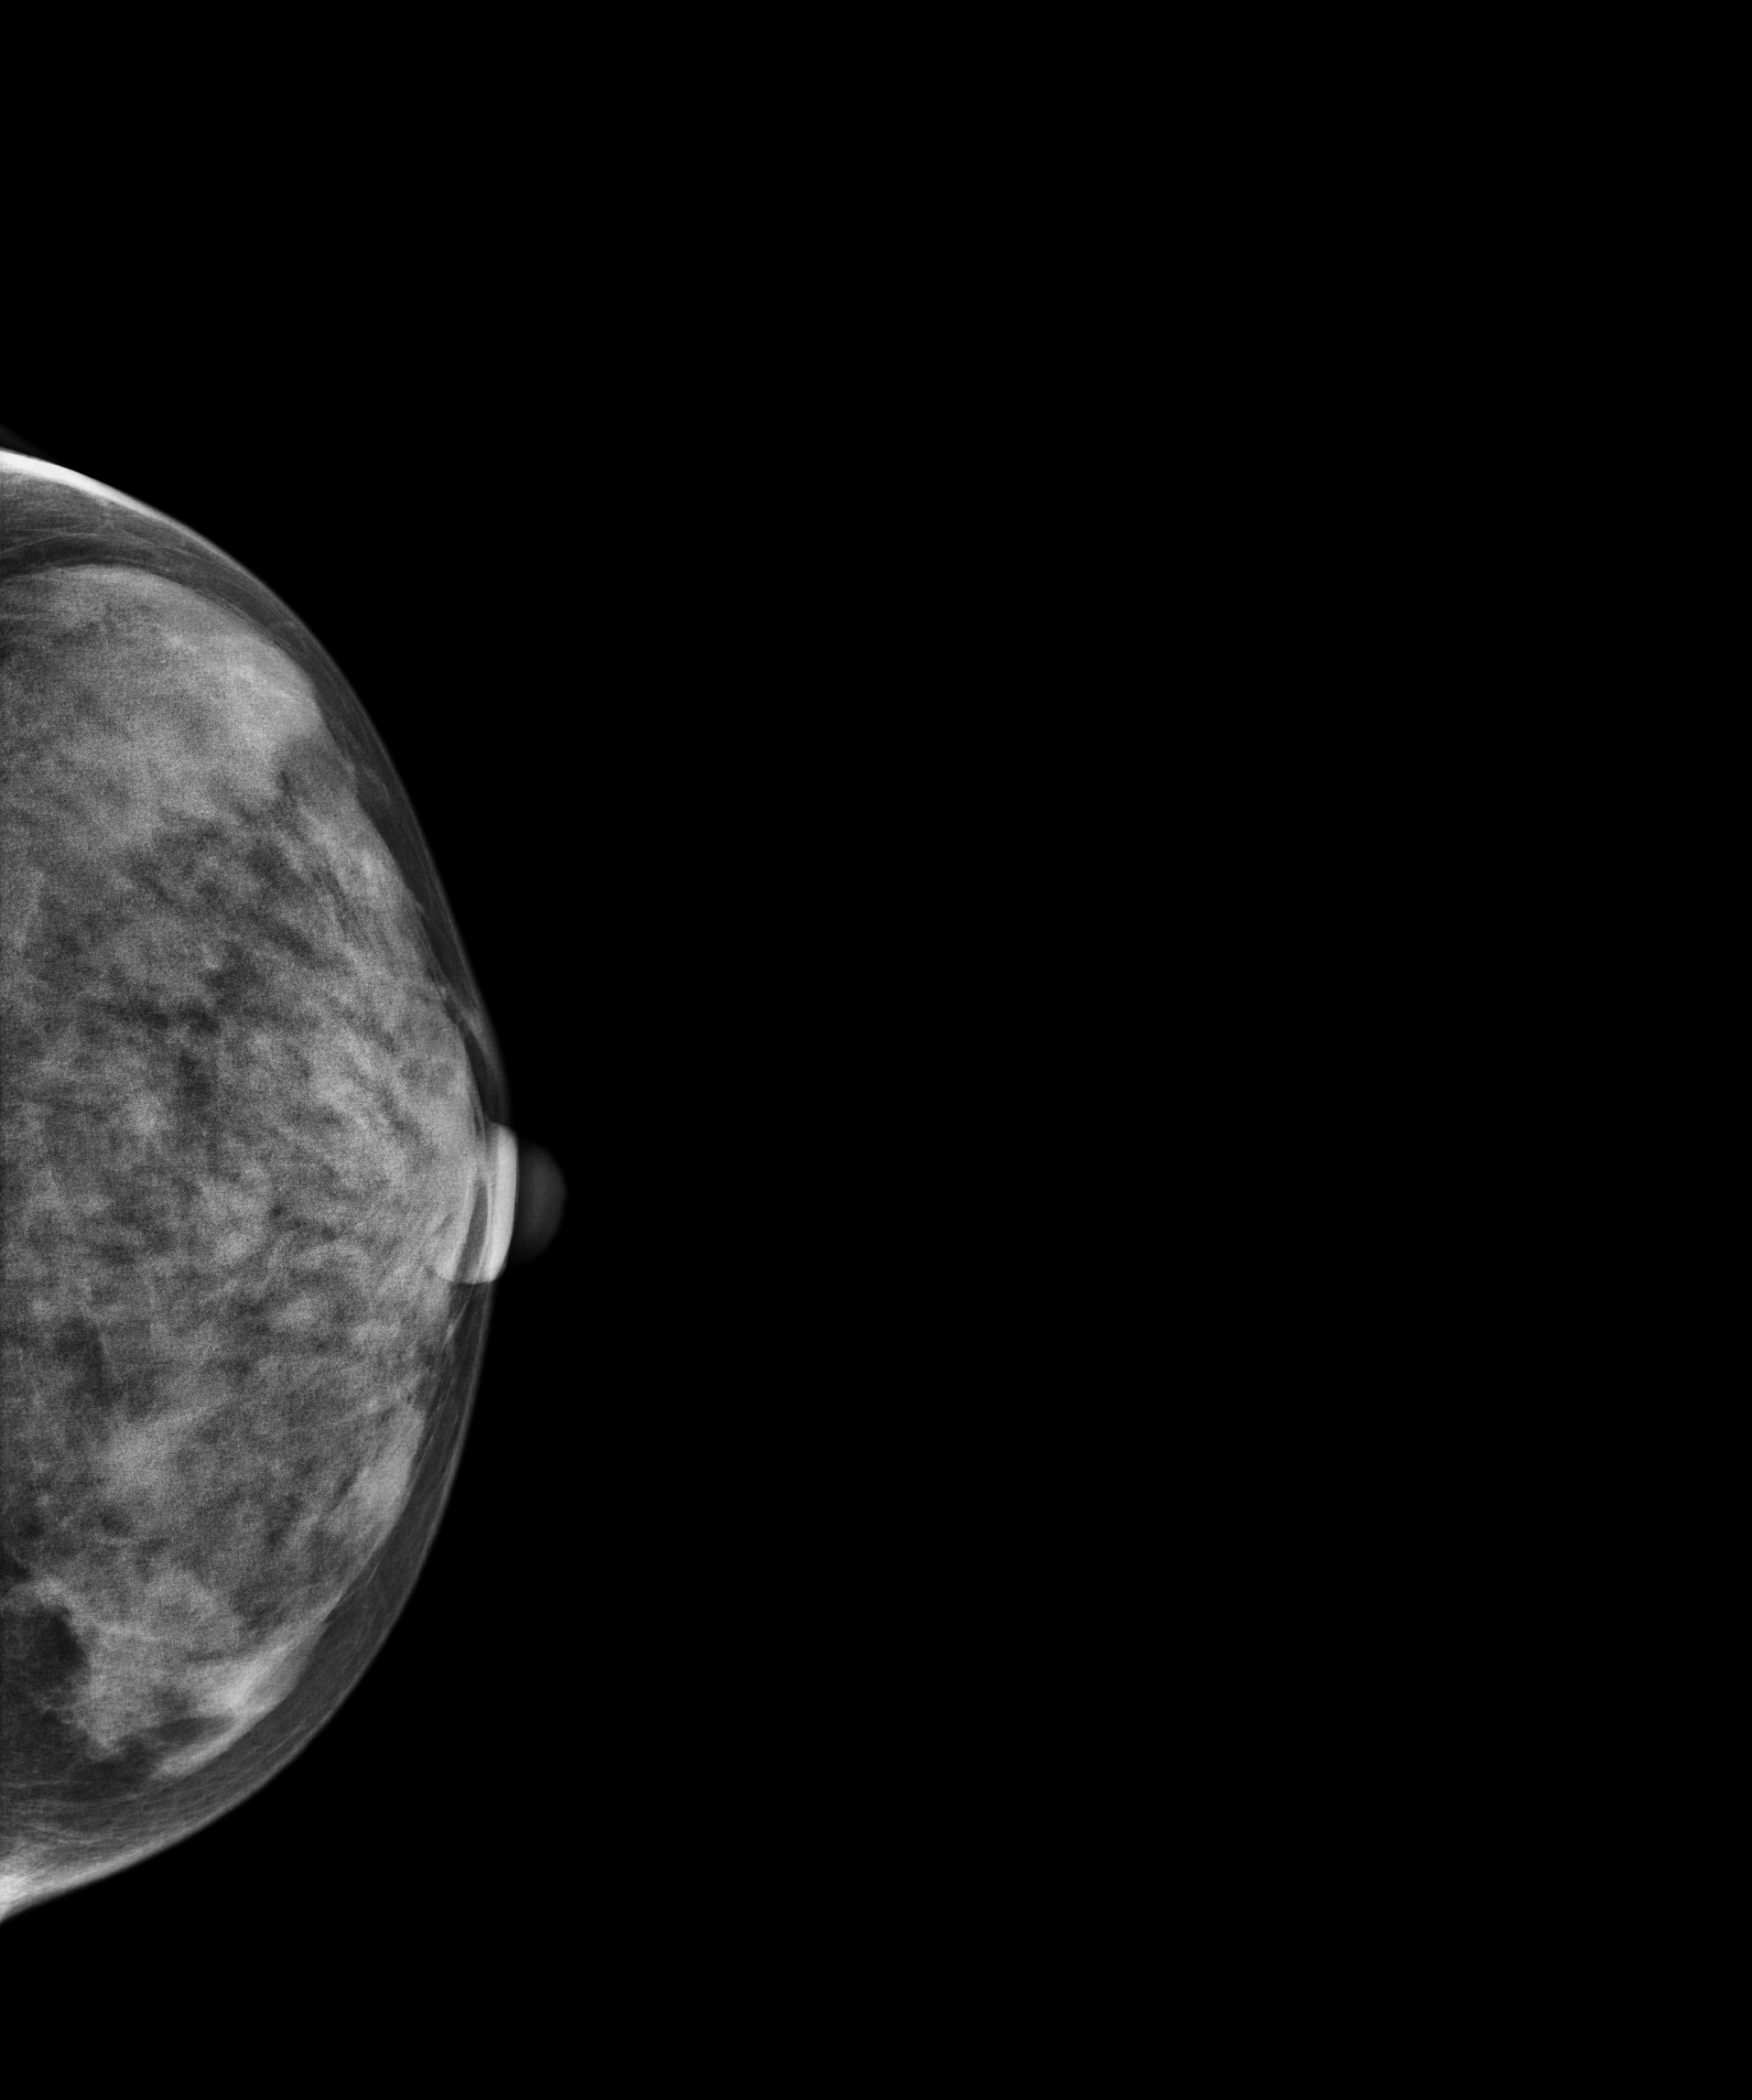
CC mammogram of the left breast. 46-year-old patient.
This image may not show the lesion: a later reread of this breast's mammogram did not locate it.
This breast has a mass, biopsy-confirmed benign.